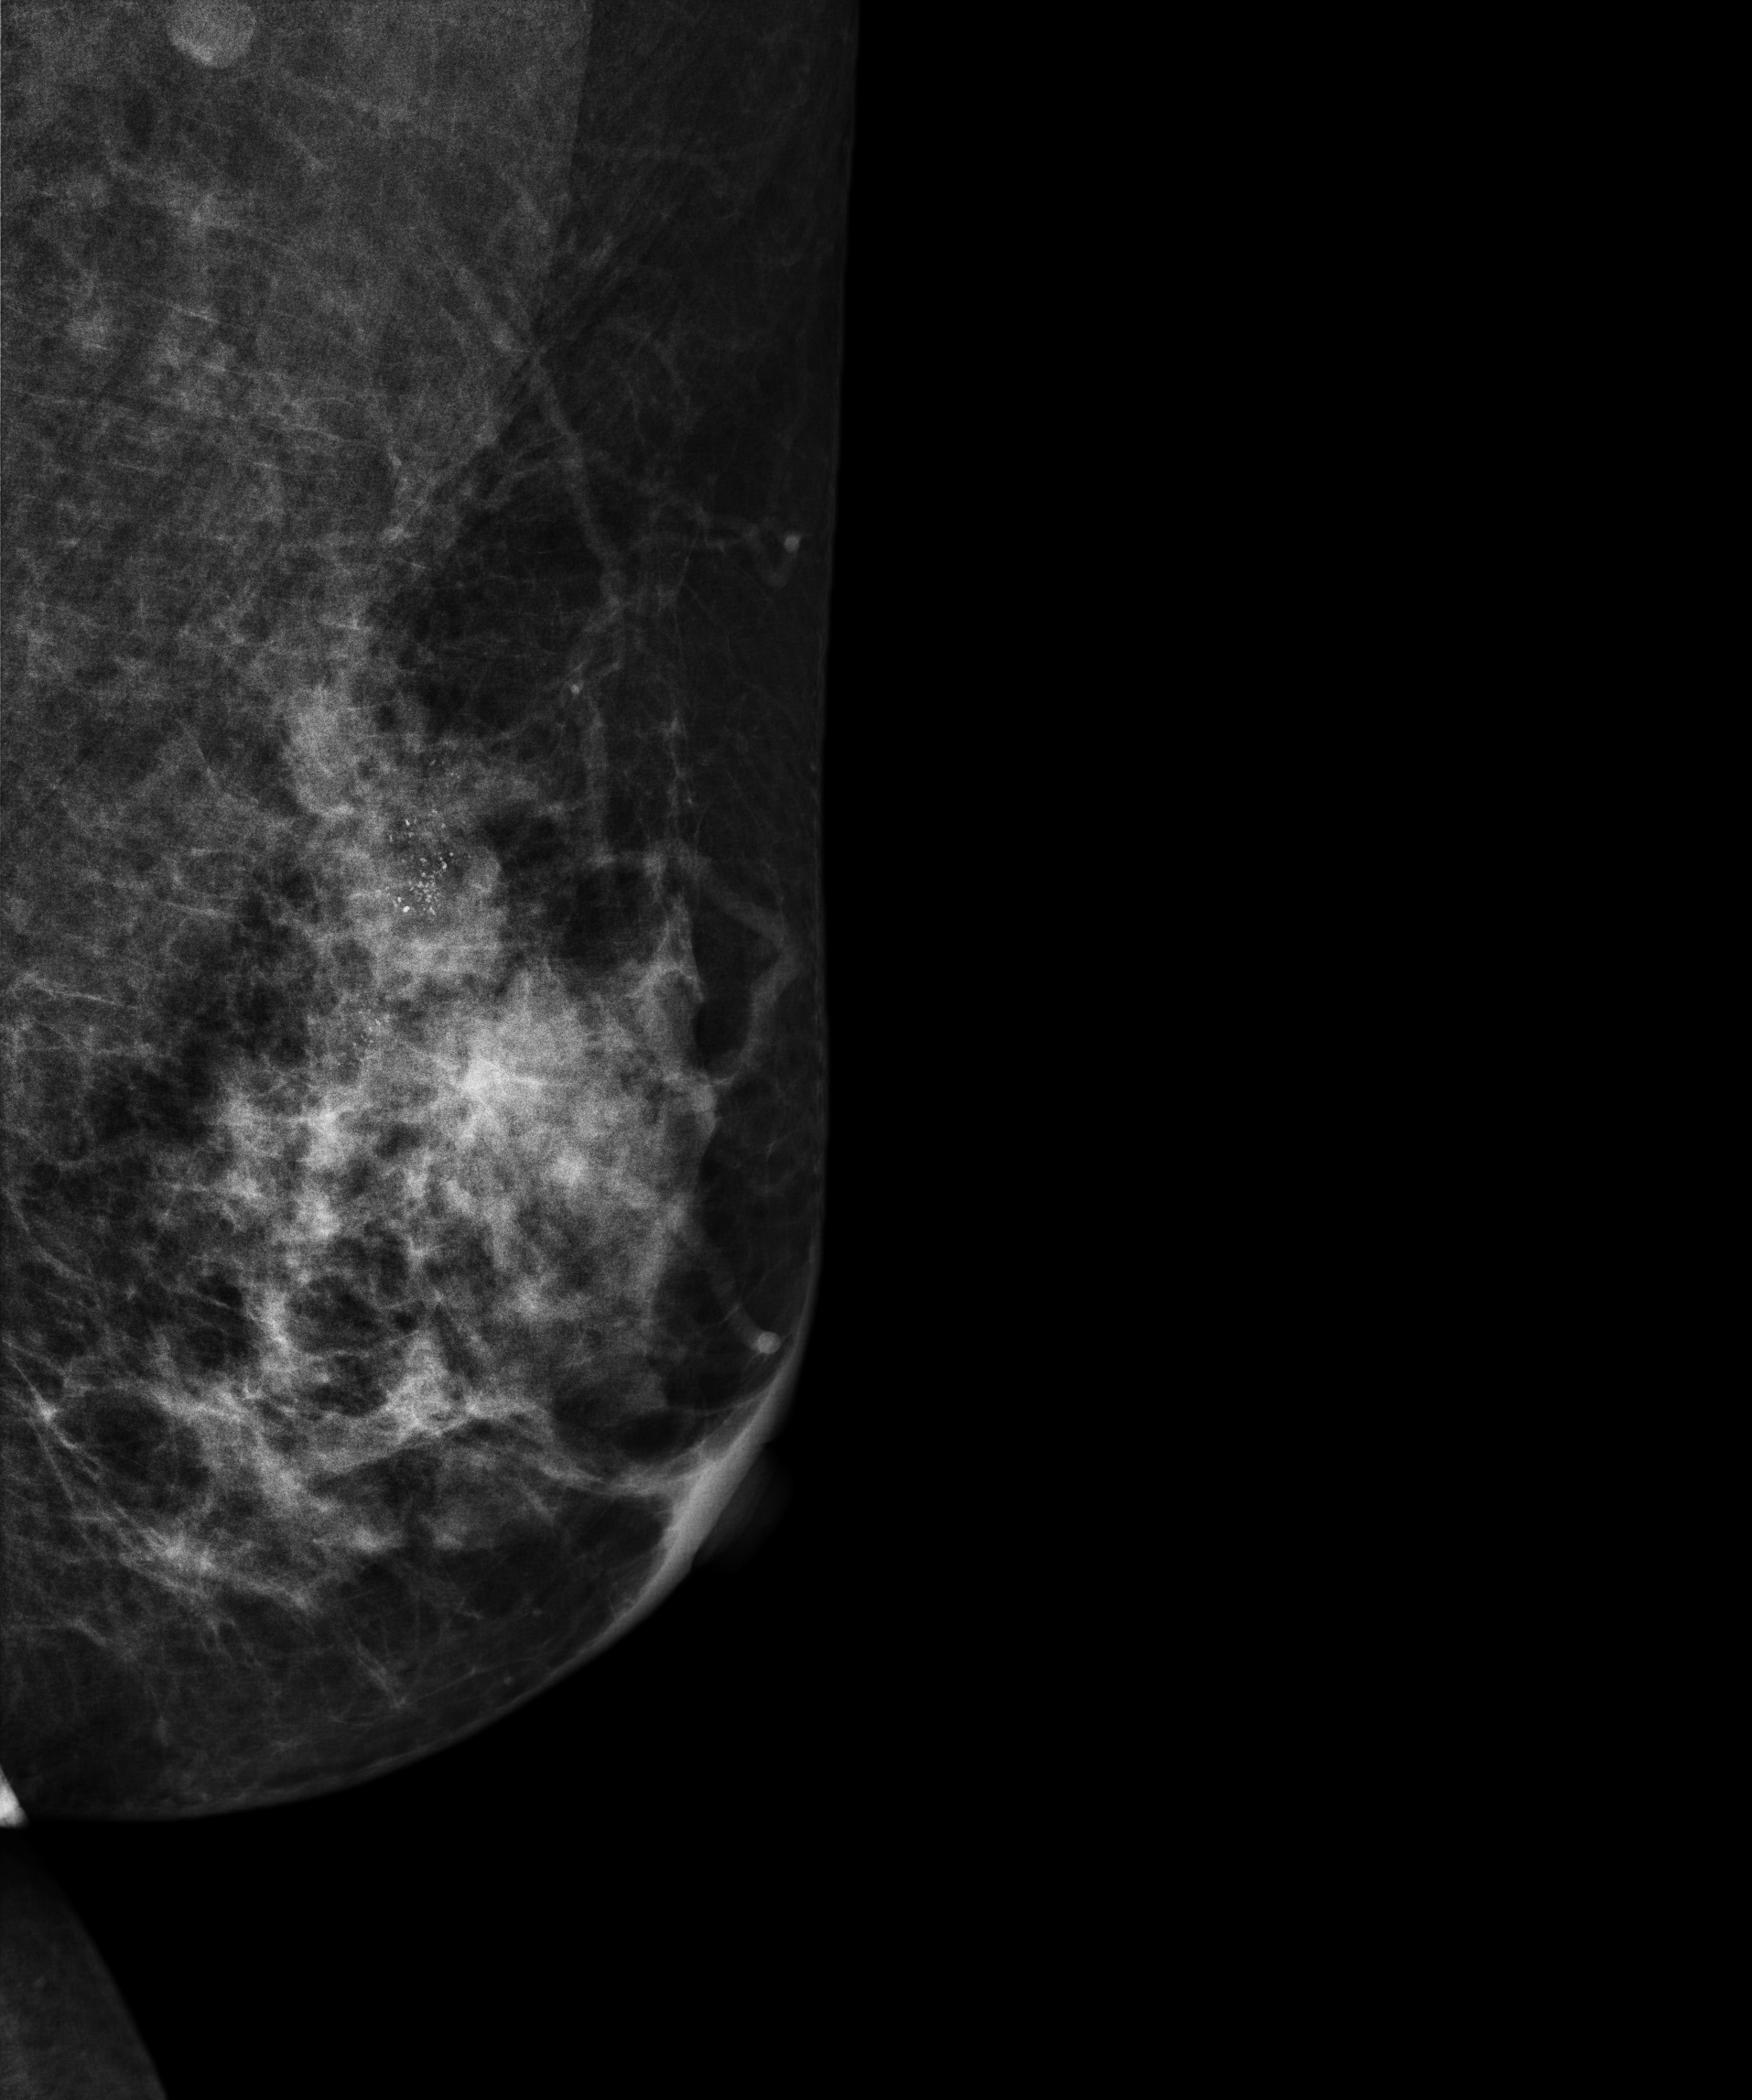
Left-breast mammogram, MLO. 58 y/o patient.
This breast has a mass and calcifications, pathology-confirmed malignant. Molecular subtype: luminal B.